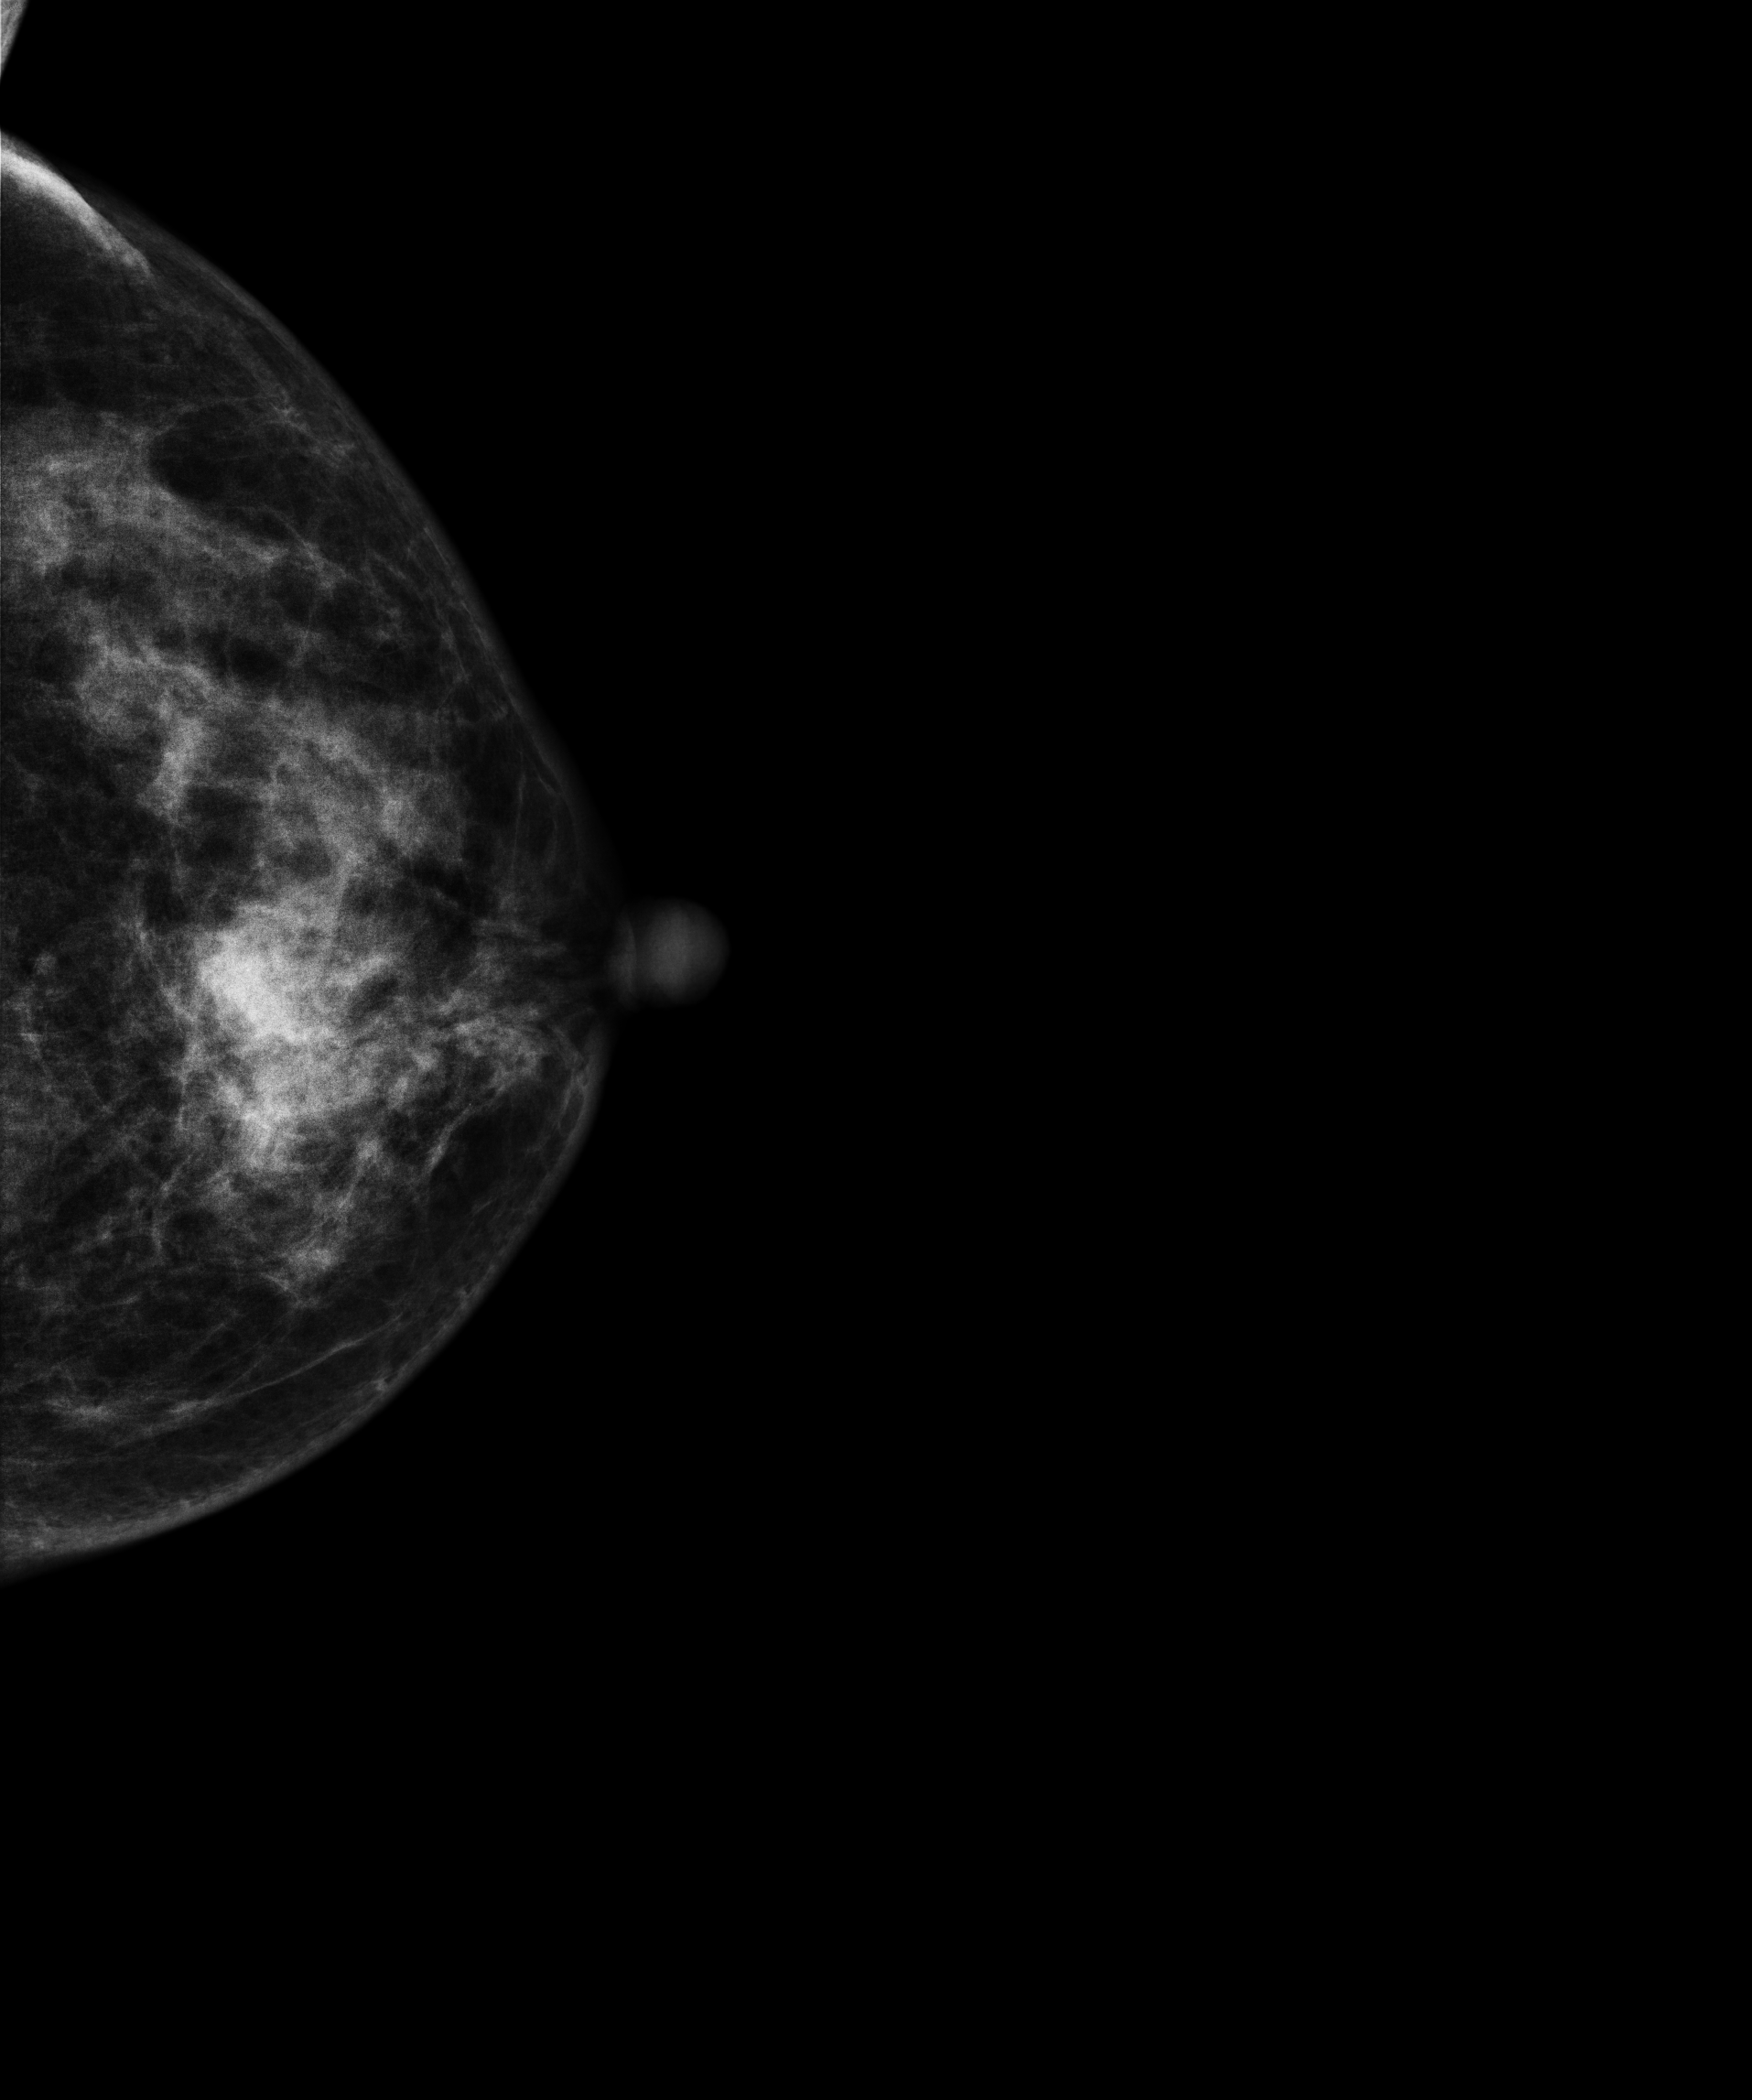
Mammogram, left breast, cranio-caudal view. 49 y/o patient.
This breast has a mass, biopsy-proven malignant.